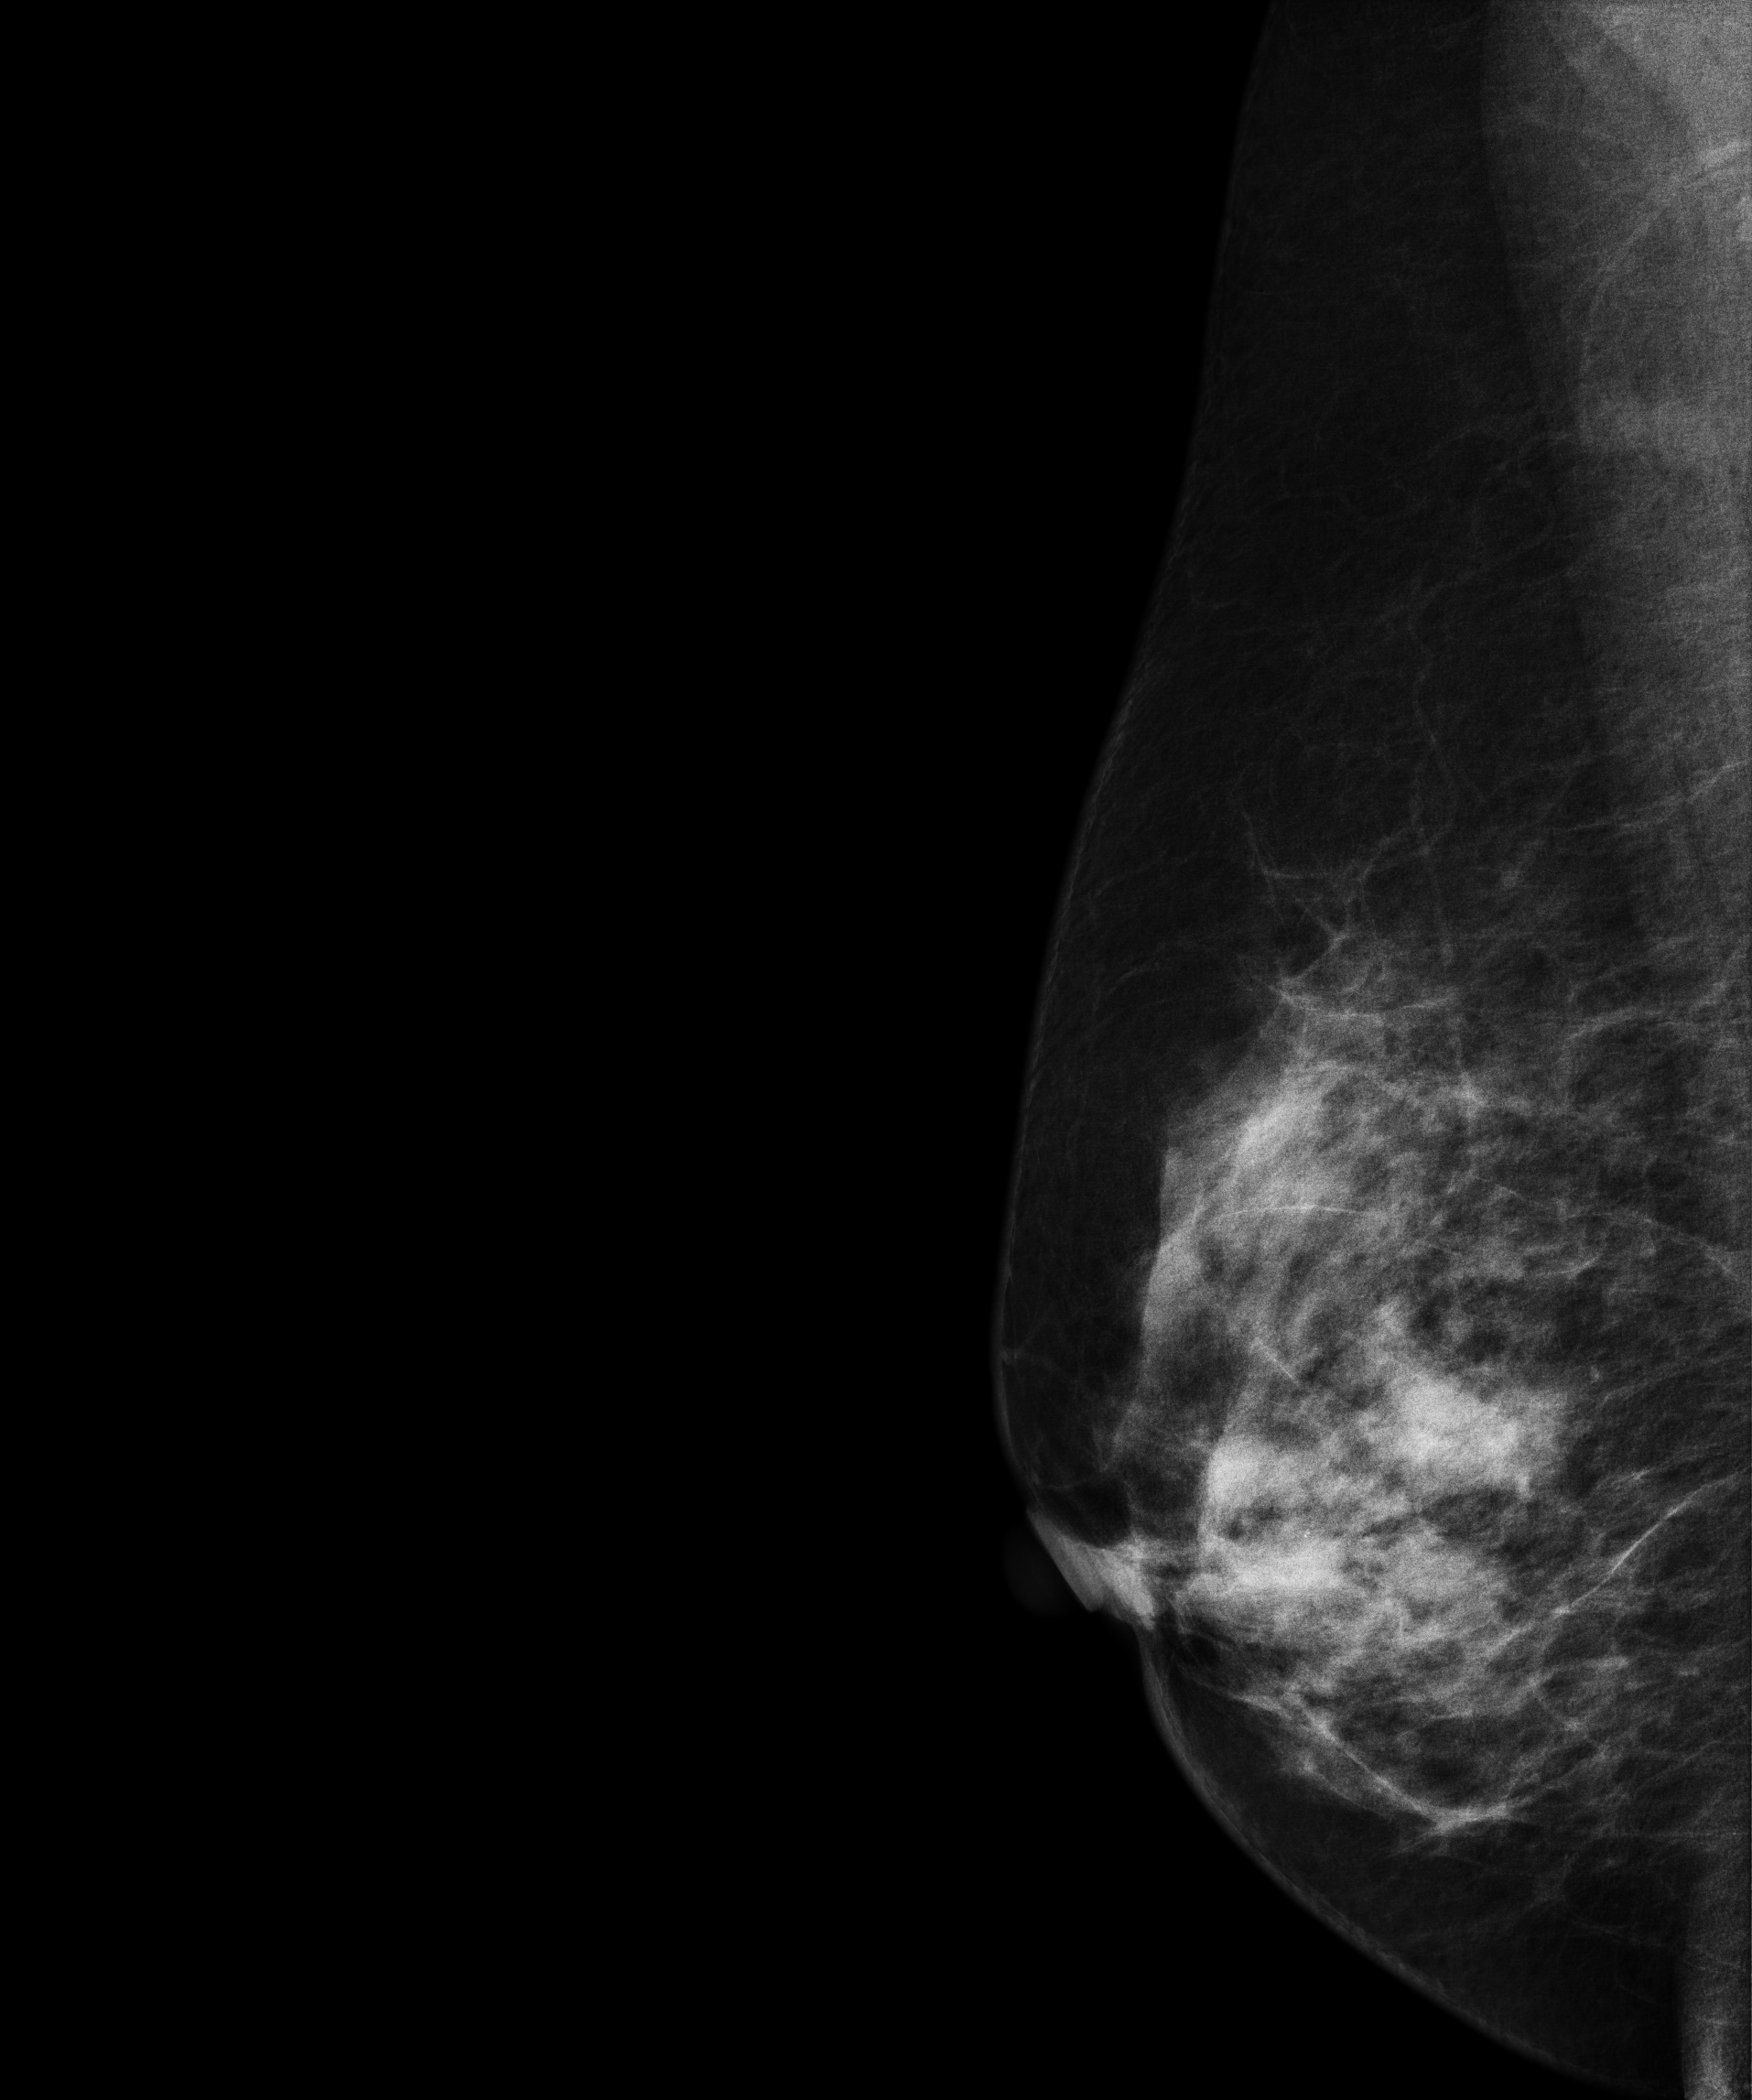
MLO mammogram of the right breast. 64 y/o patient.
This breast has a mass, biopsy-proven malignant. Molecular subtype: luminal B.